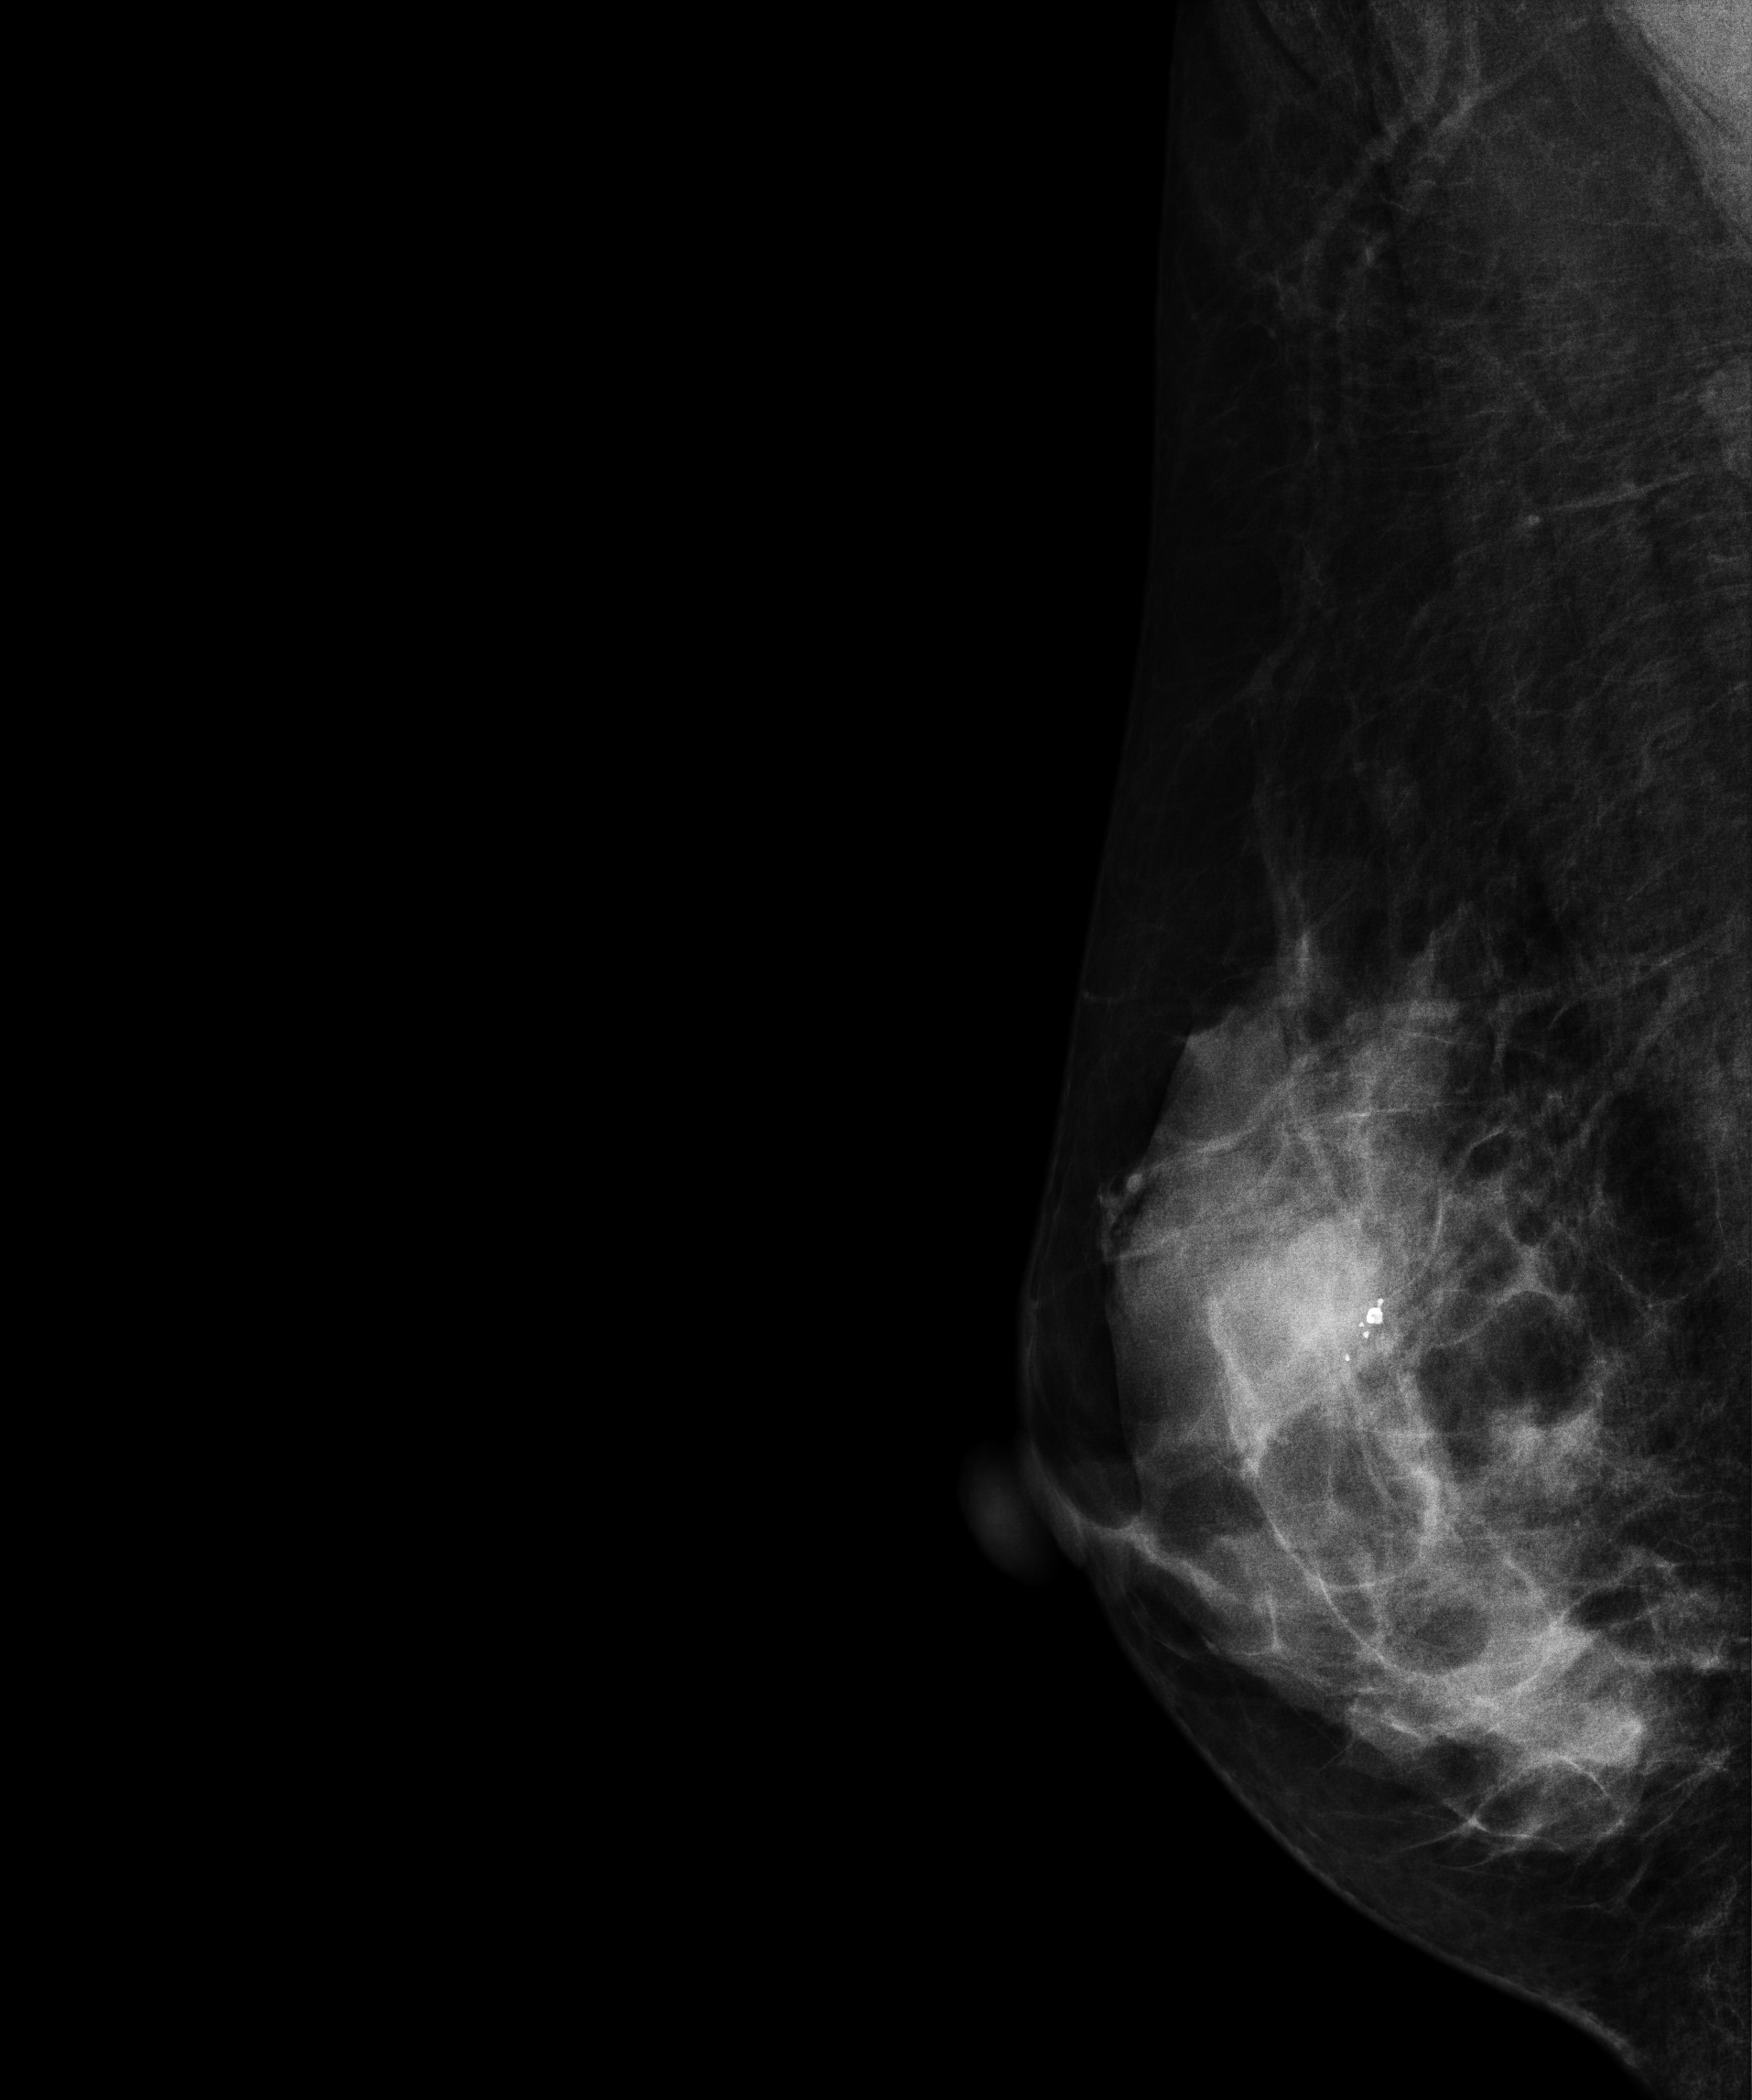
Mammogram, right breast, medio-lateral oblique view. 51-year-old patient.
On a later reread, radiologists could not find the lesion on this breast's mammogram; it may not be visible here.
This breast has a mass and calcifications, histologically confirmed benign.